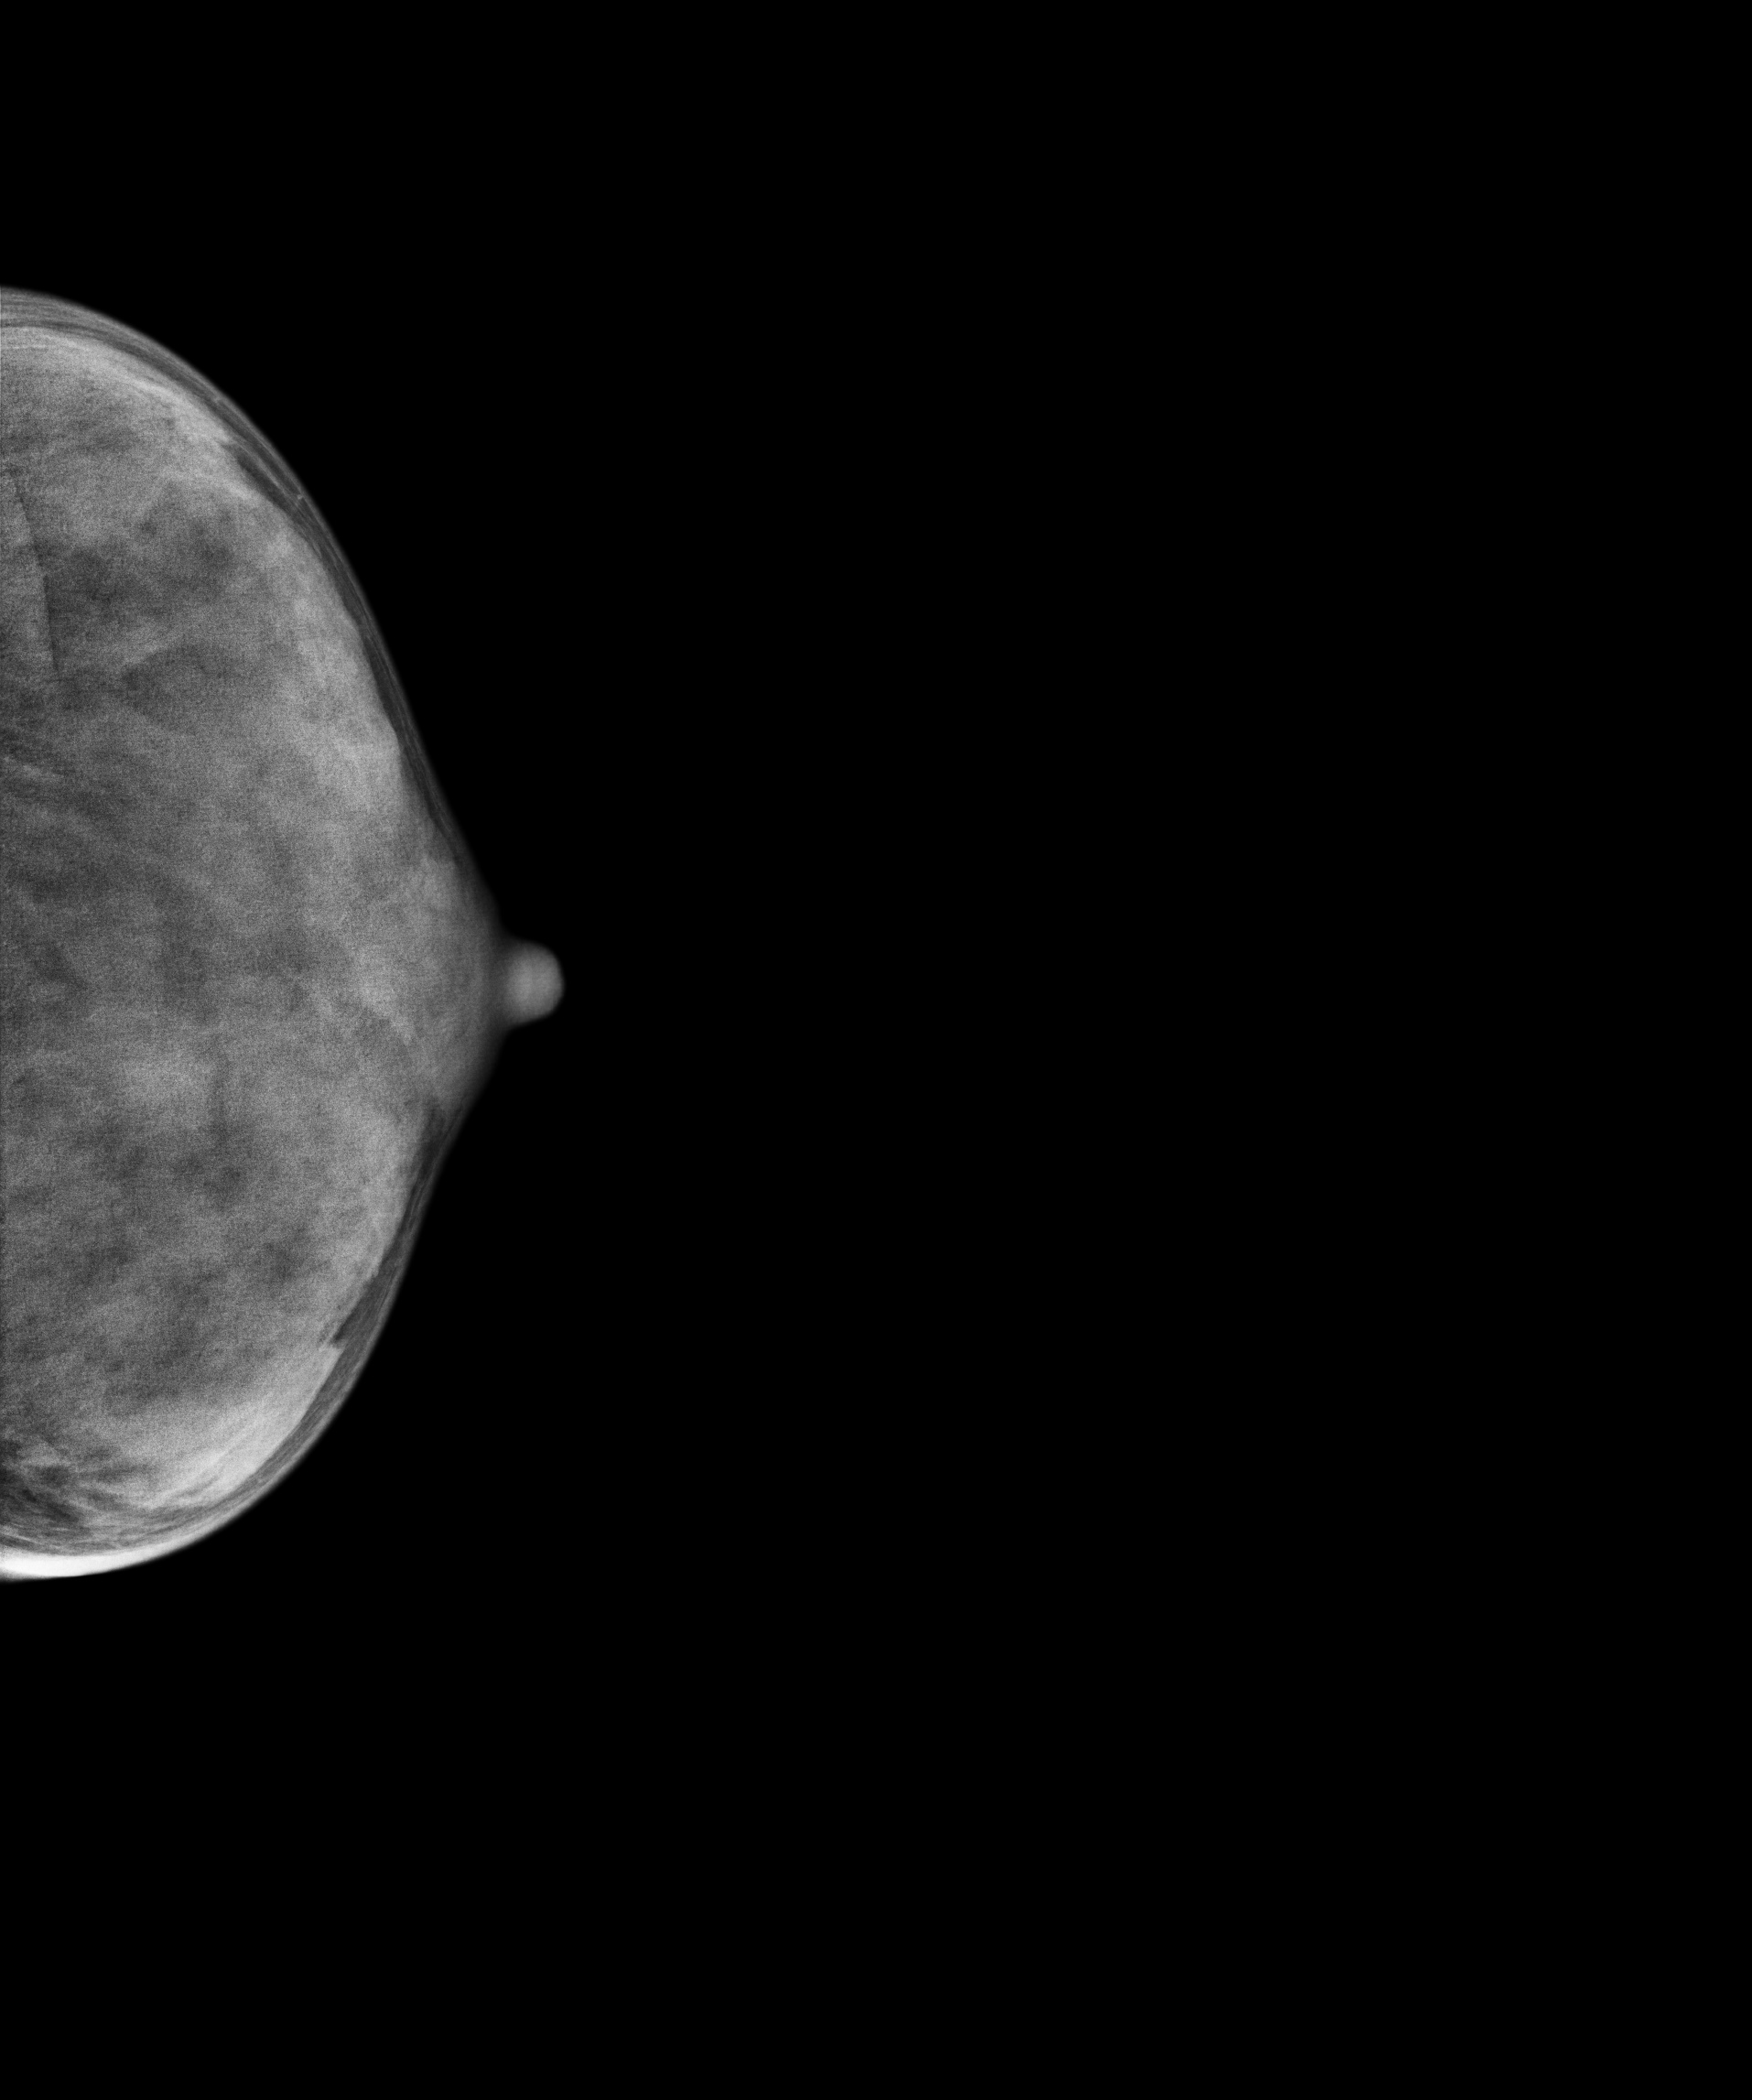
Left-breast mammogram, cranio-caudal. Patient age 28.
Contralateral breast — no documented abnormality on this side.